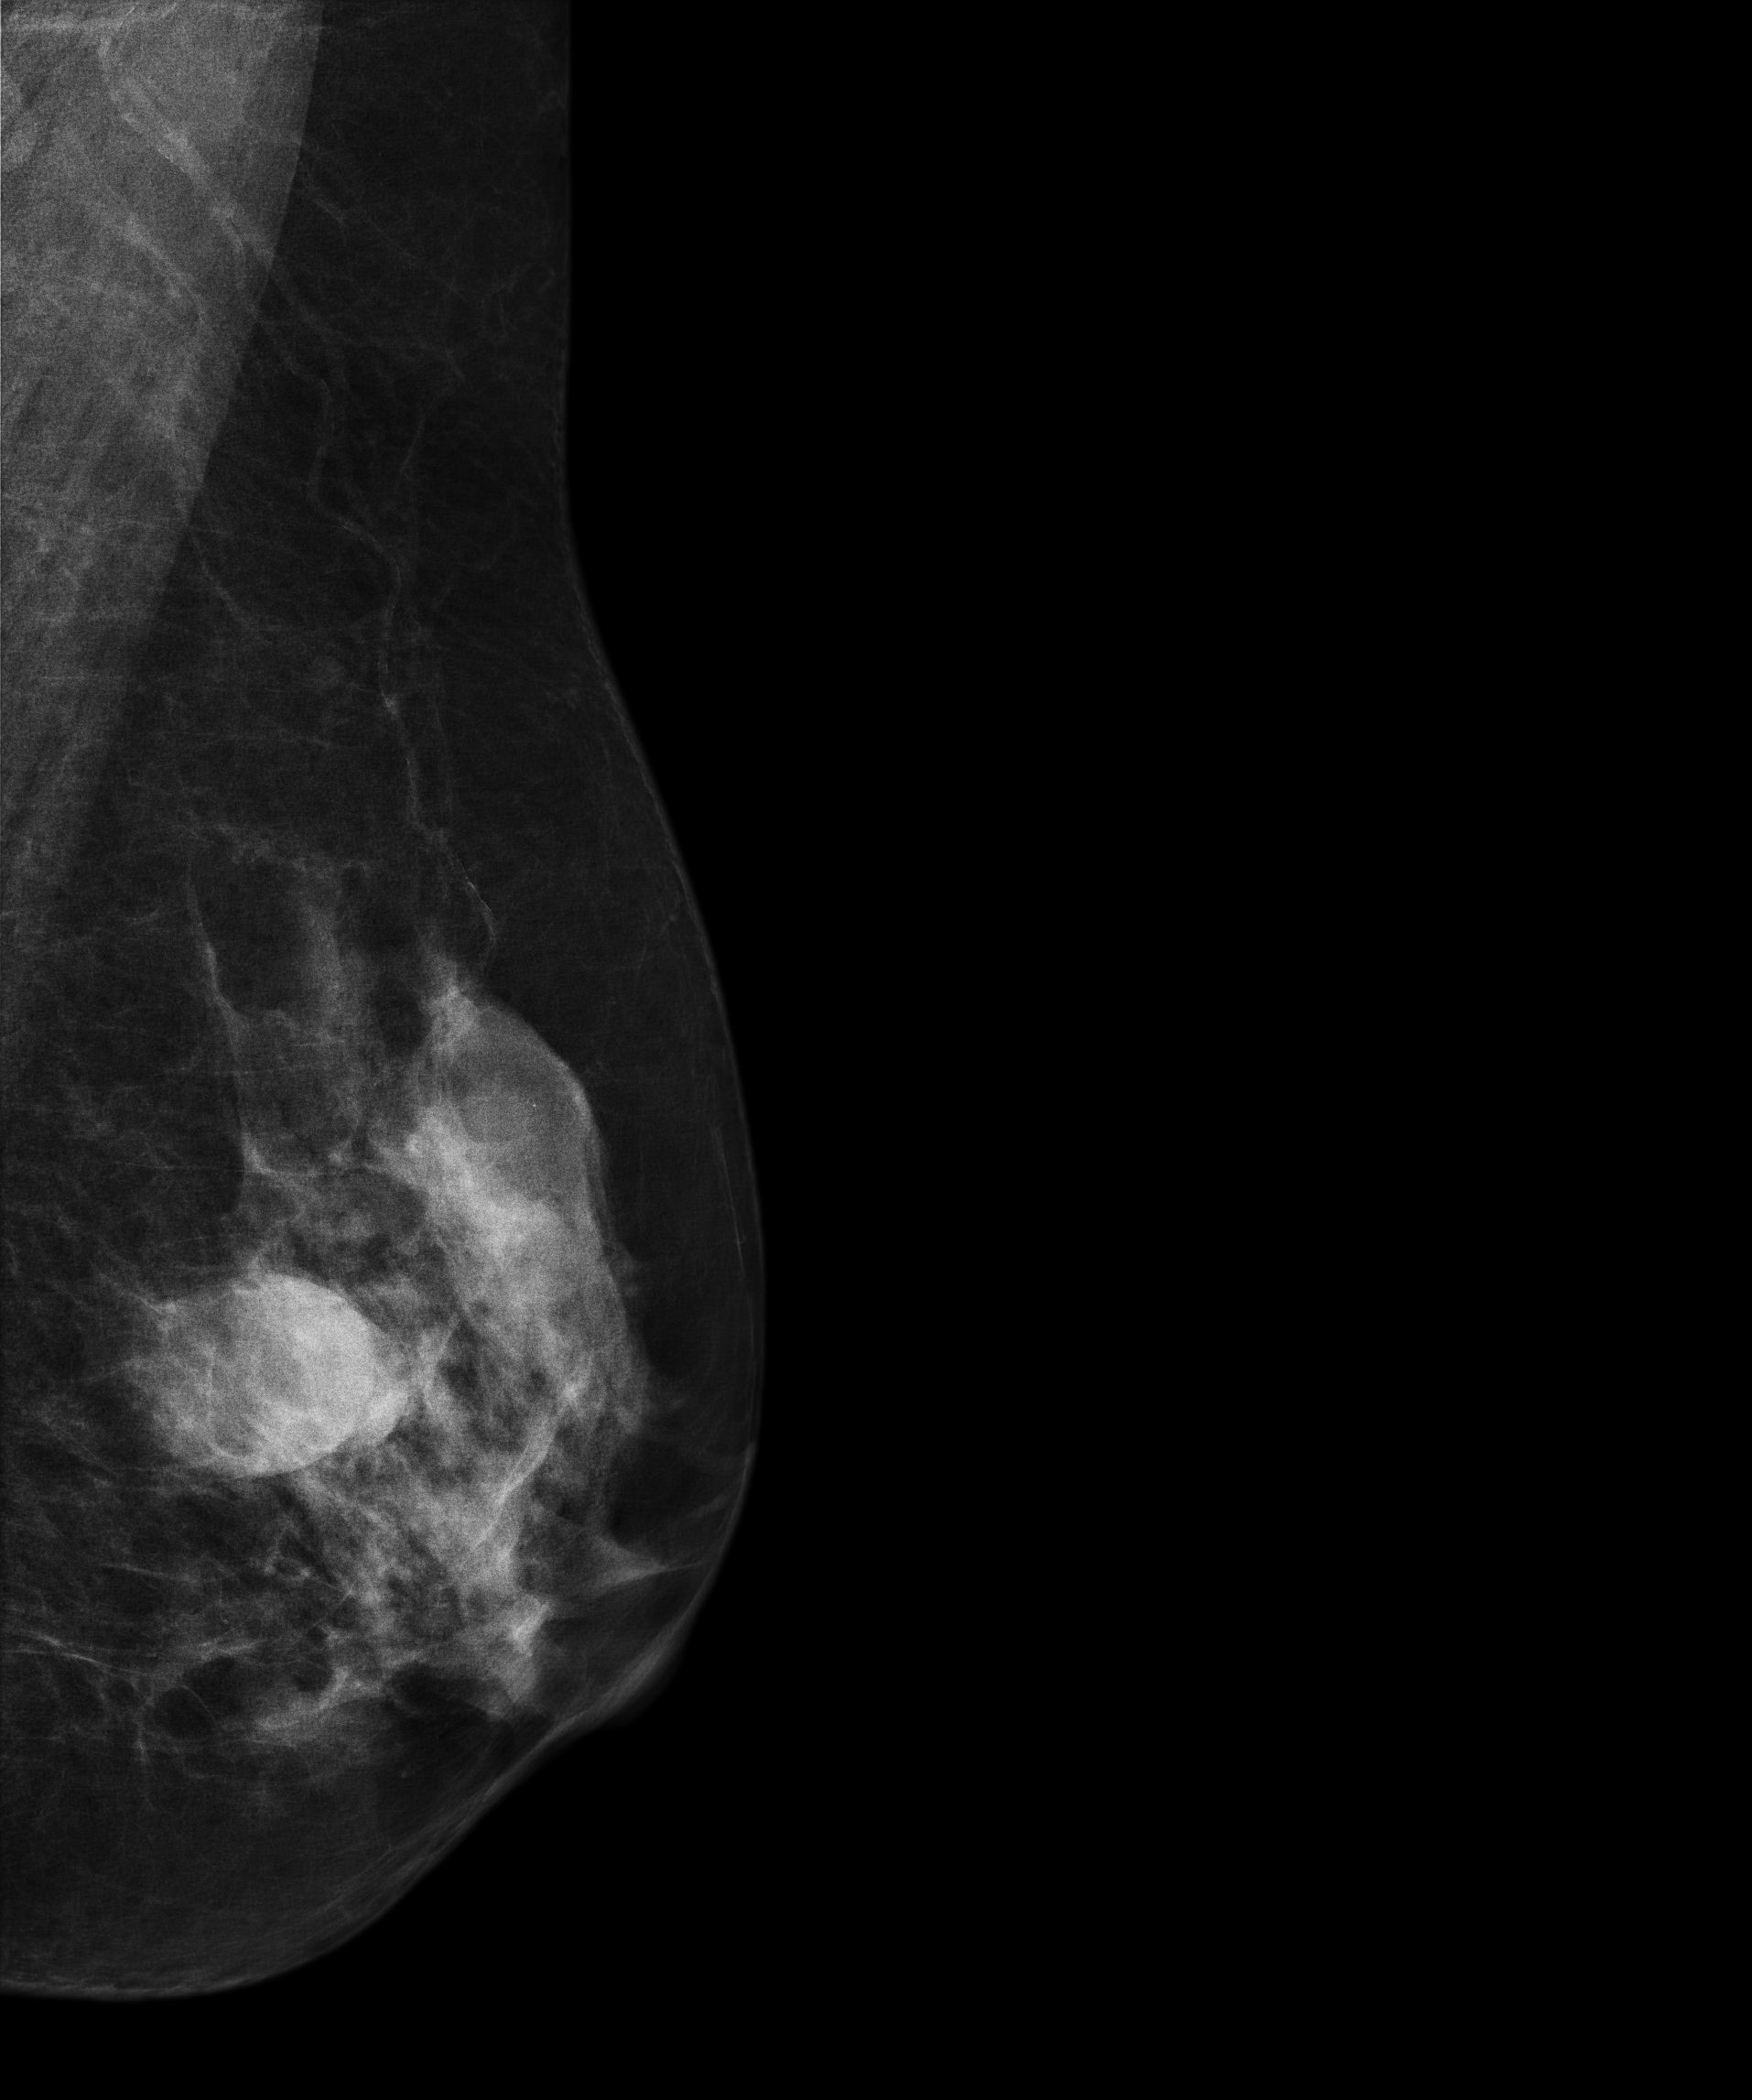
Mammogram, left breast, medio-lateral oblique view. Patient age 67.
This breast has a mass, biopsy-proven benign.